Digital mammography. Right breast, CC projection. 41-year-old patient.
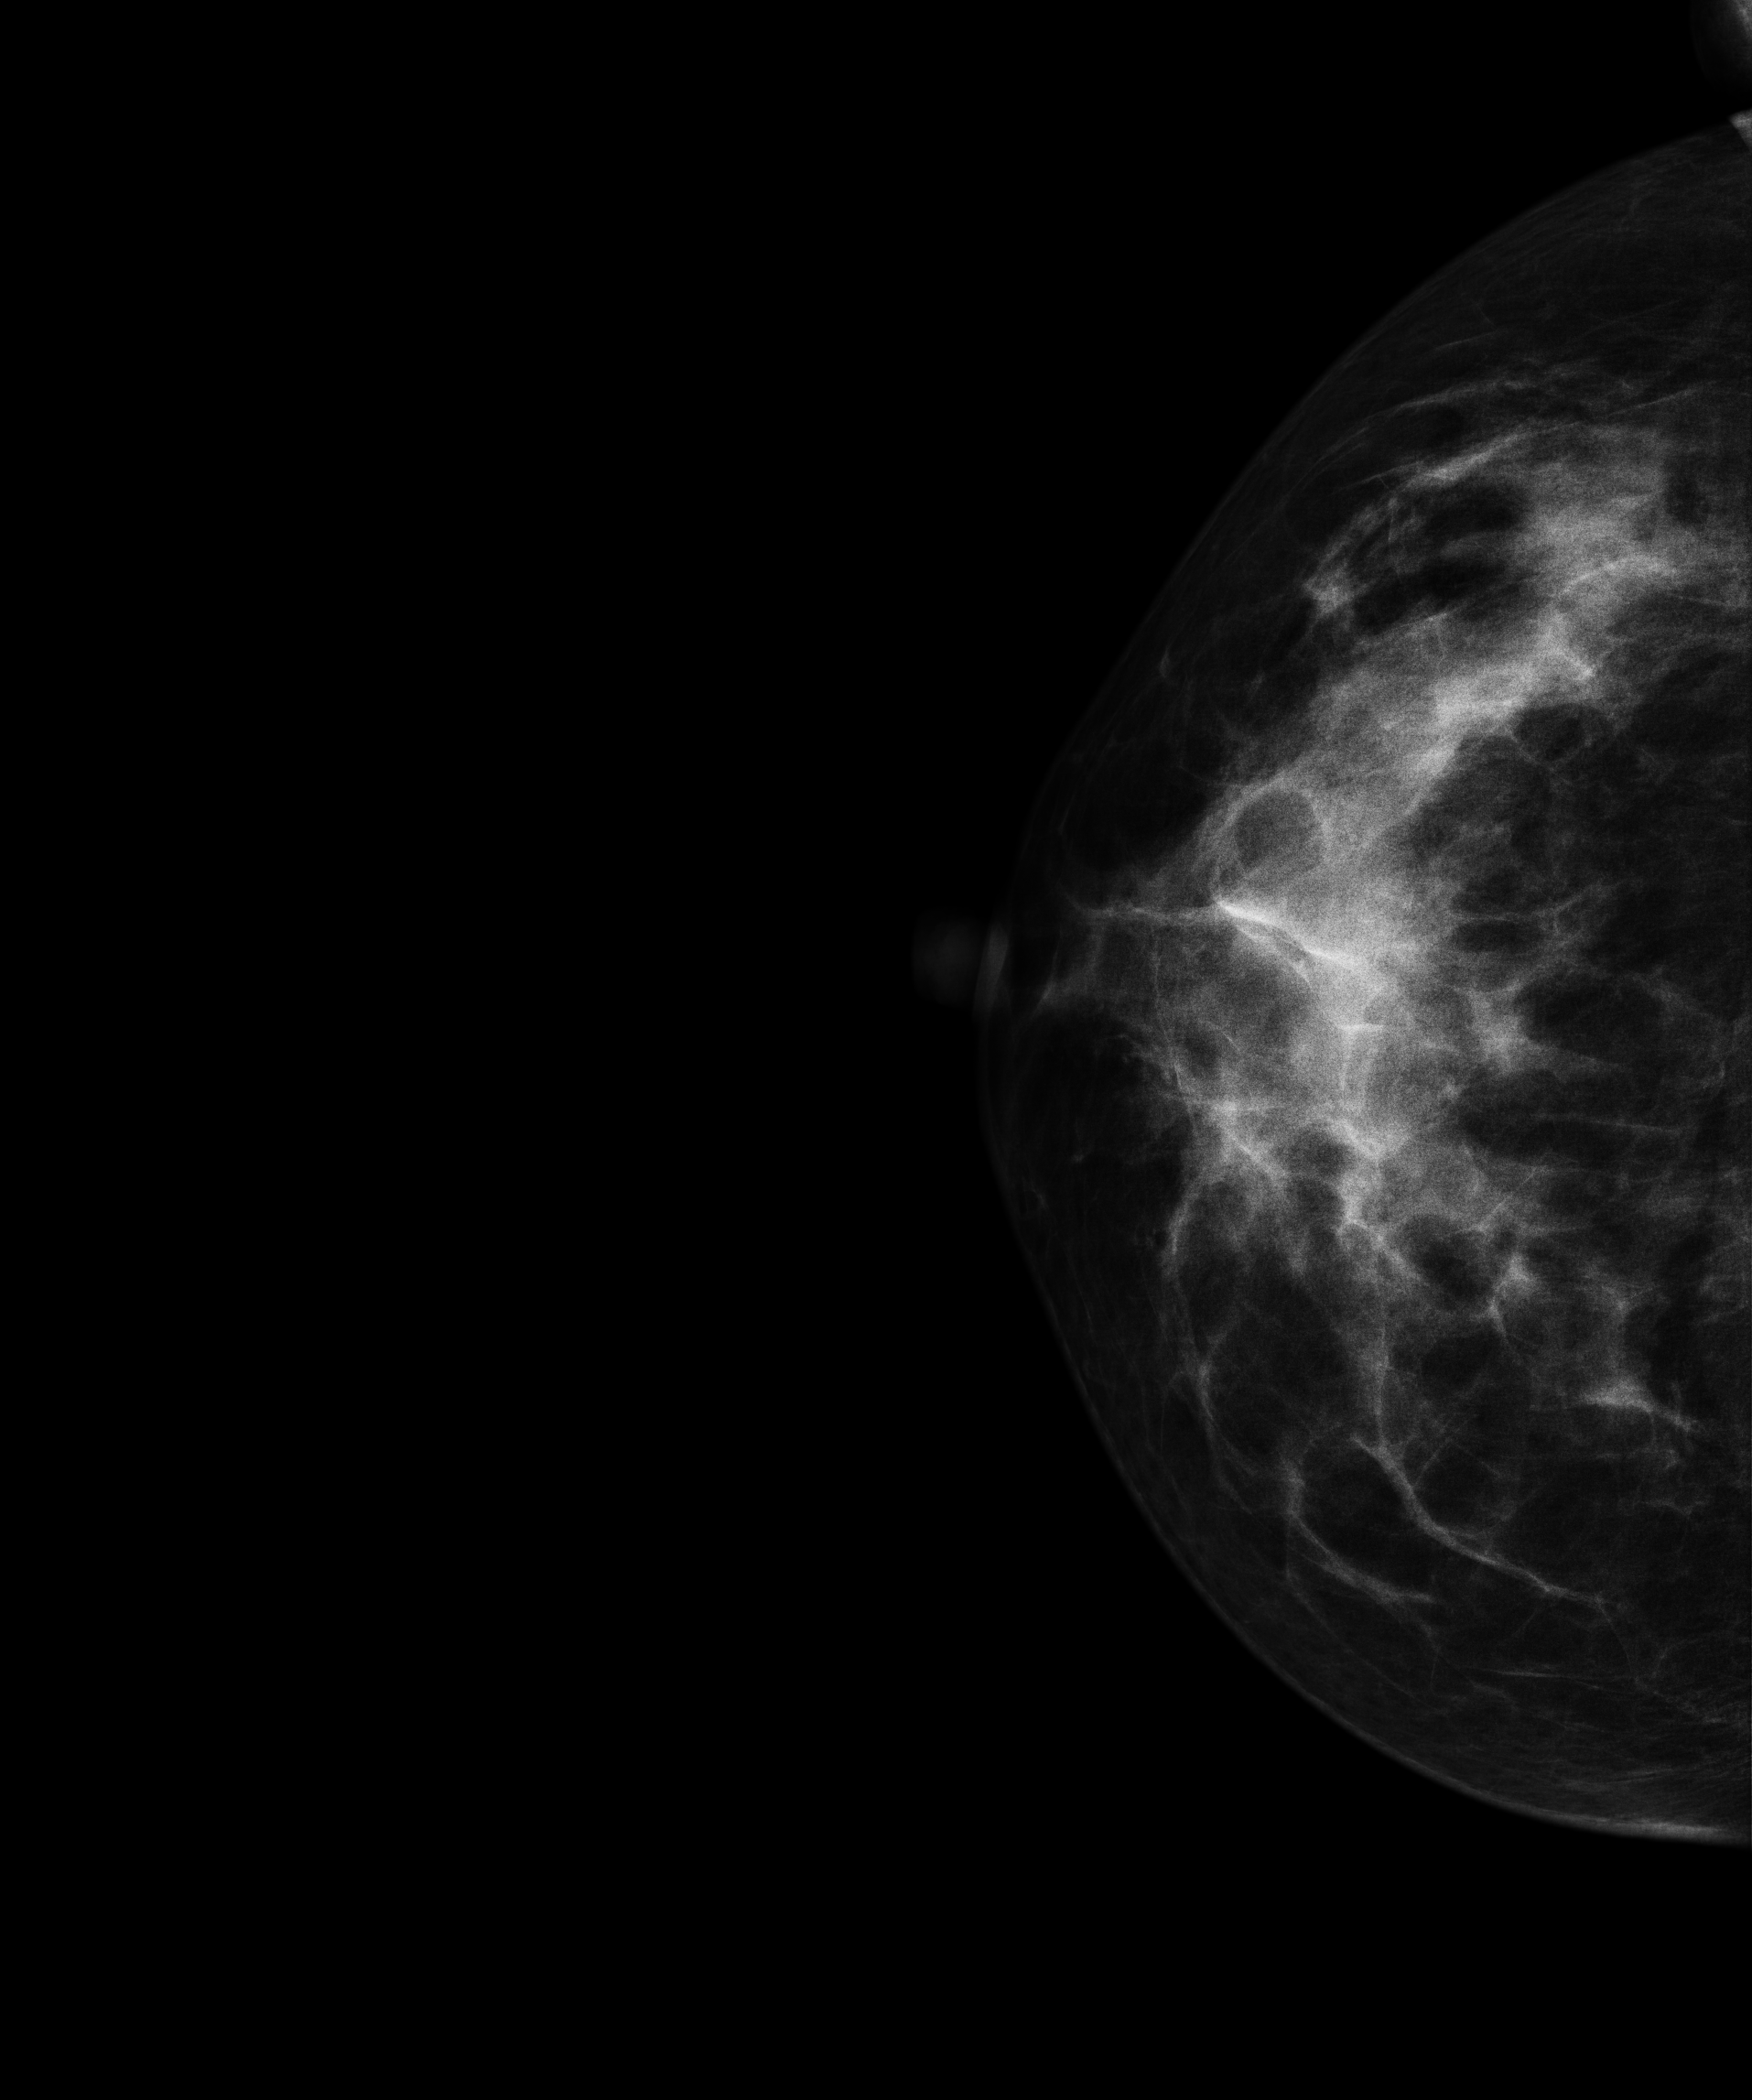
Contralateral breast — no documented abnormality on this side.